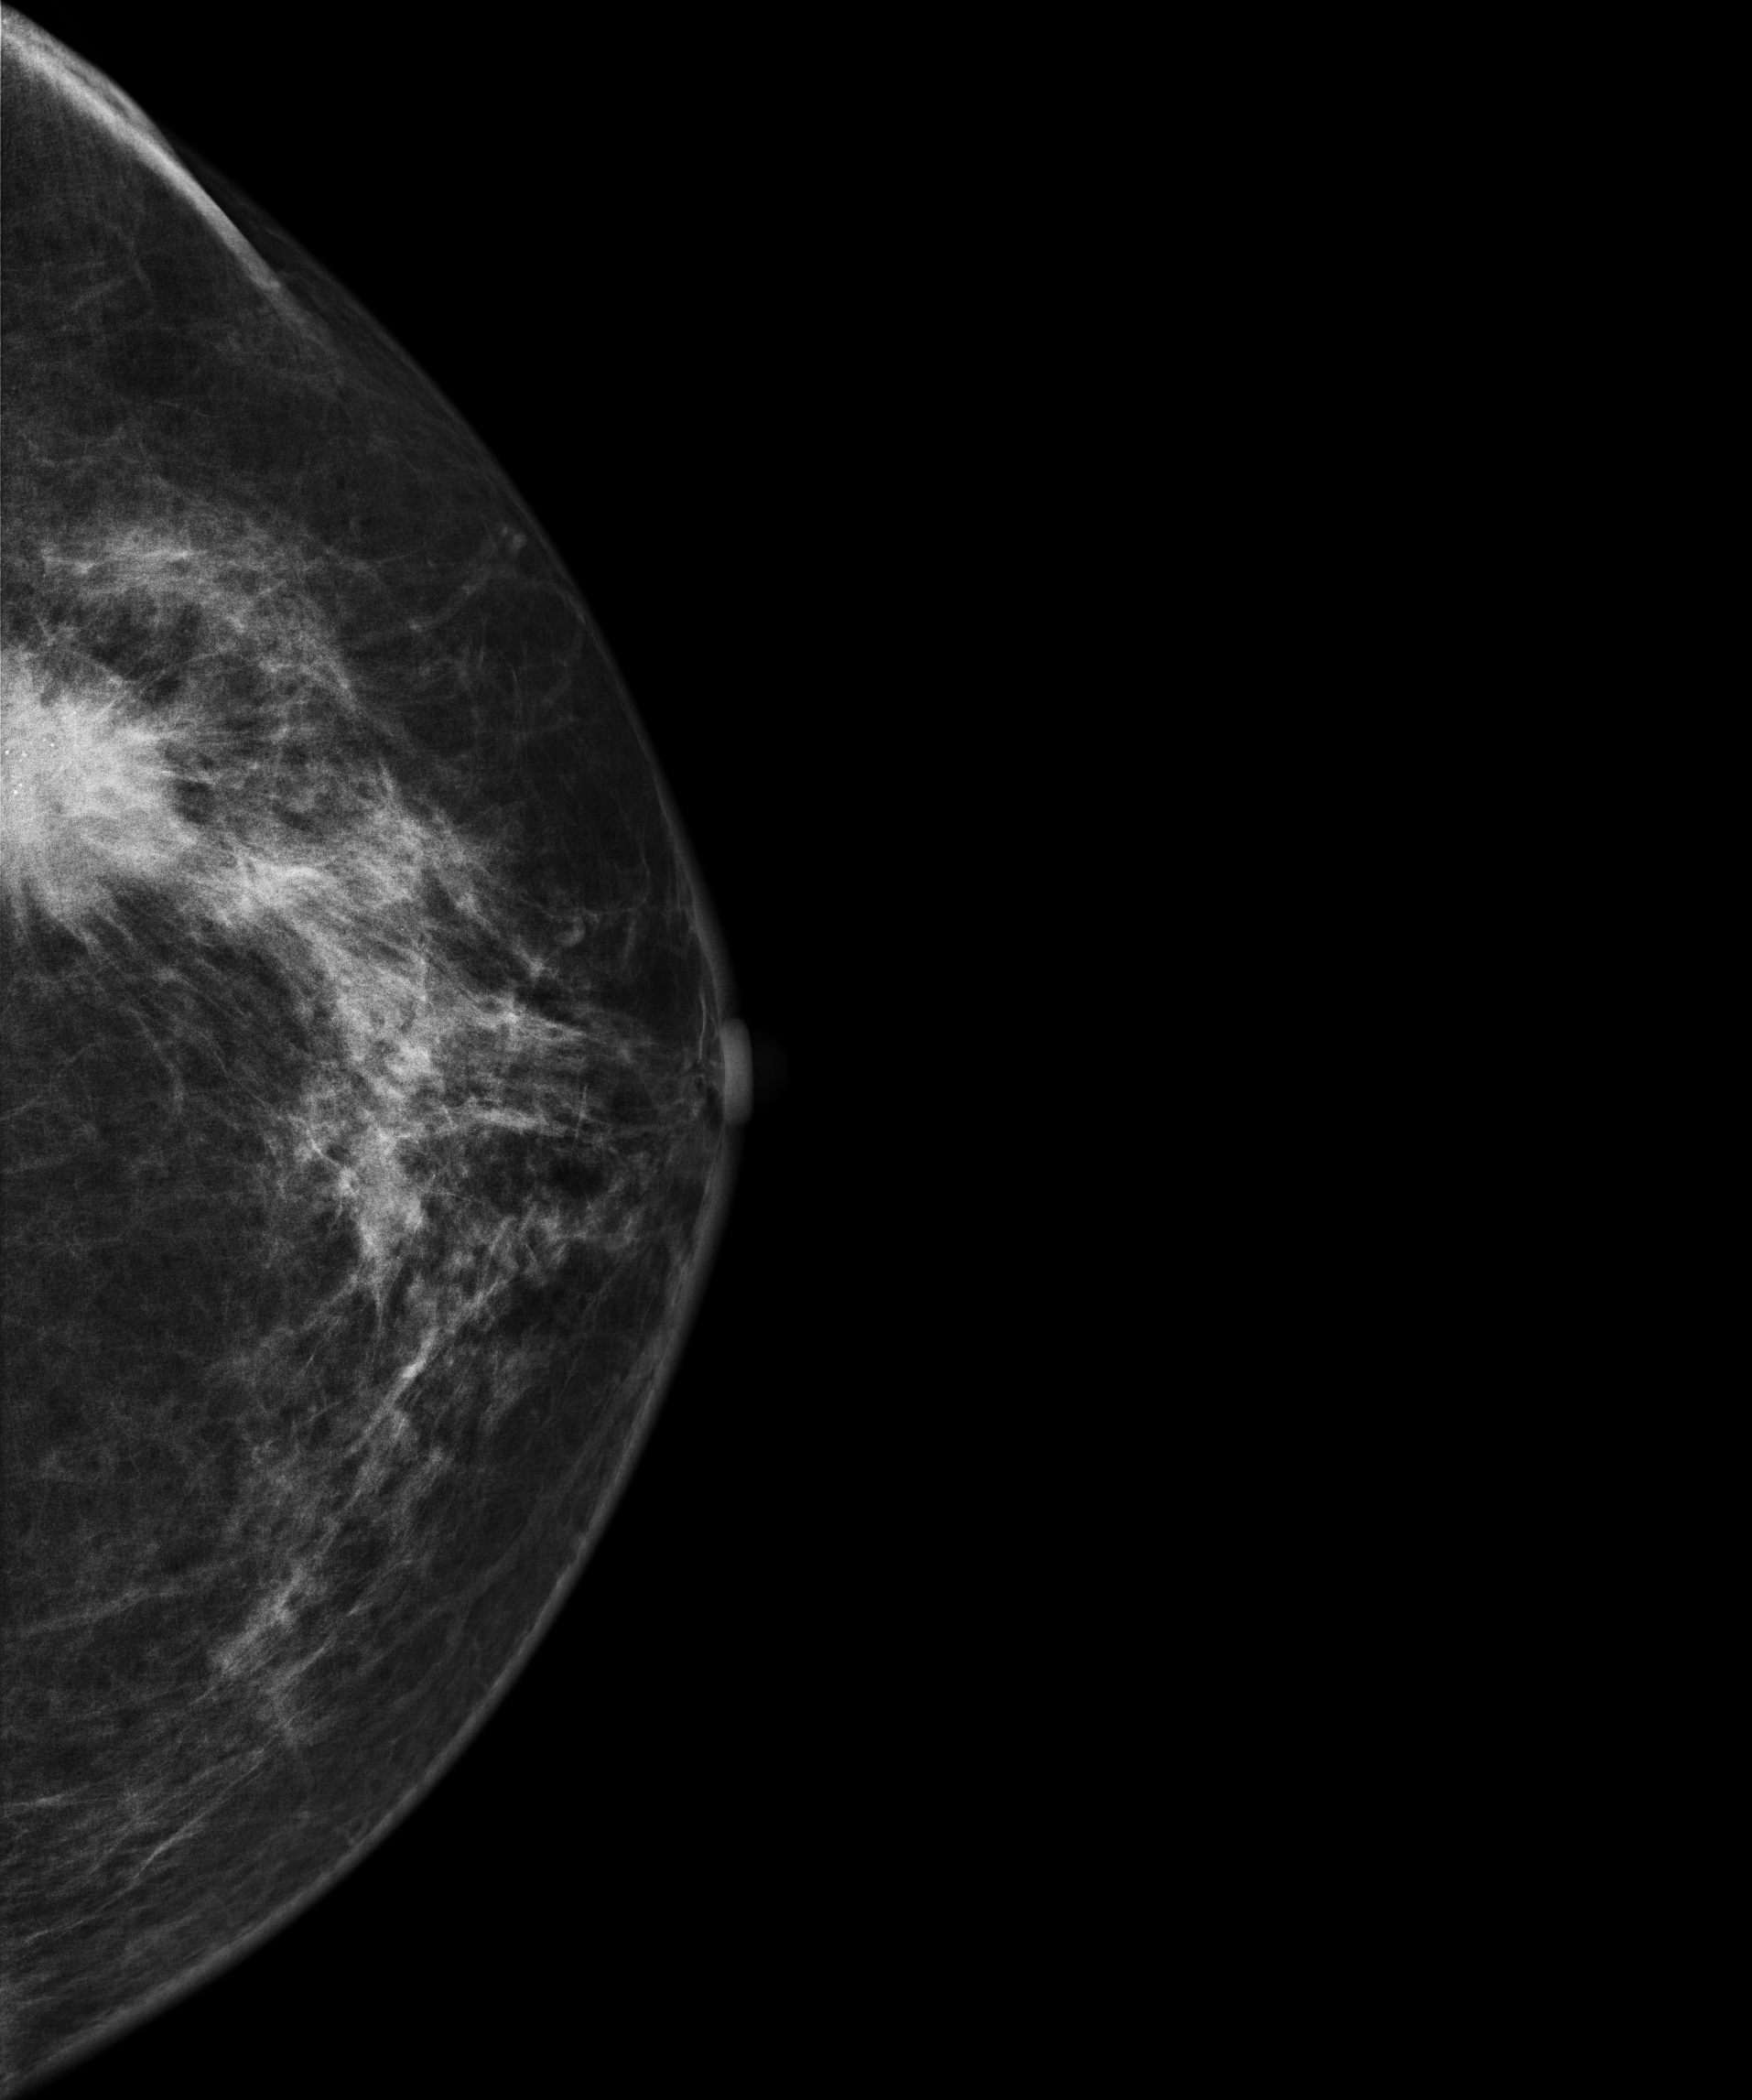
Left-breast mammogram, CC. 72-year-old patient.
This breast has a mass and calcifications, biopsy-confirmed malignant. Molecular subtype: luminal B.